Cranio-caudal mammogram of the left breast. 34-year-old patient.
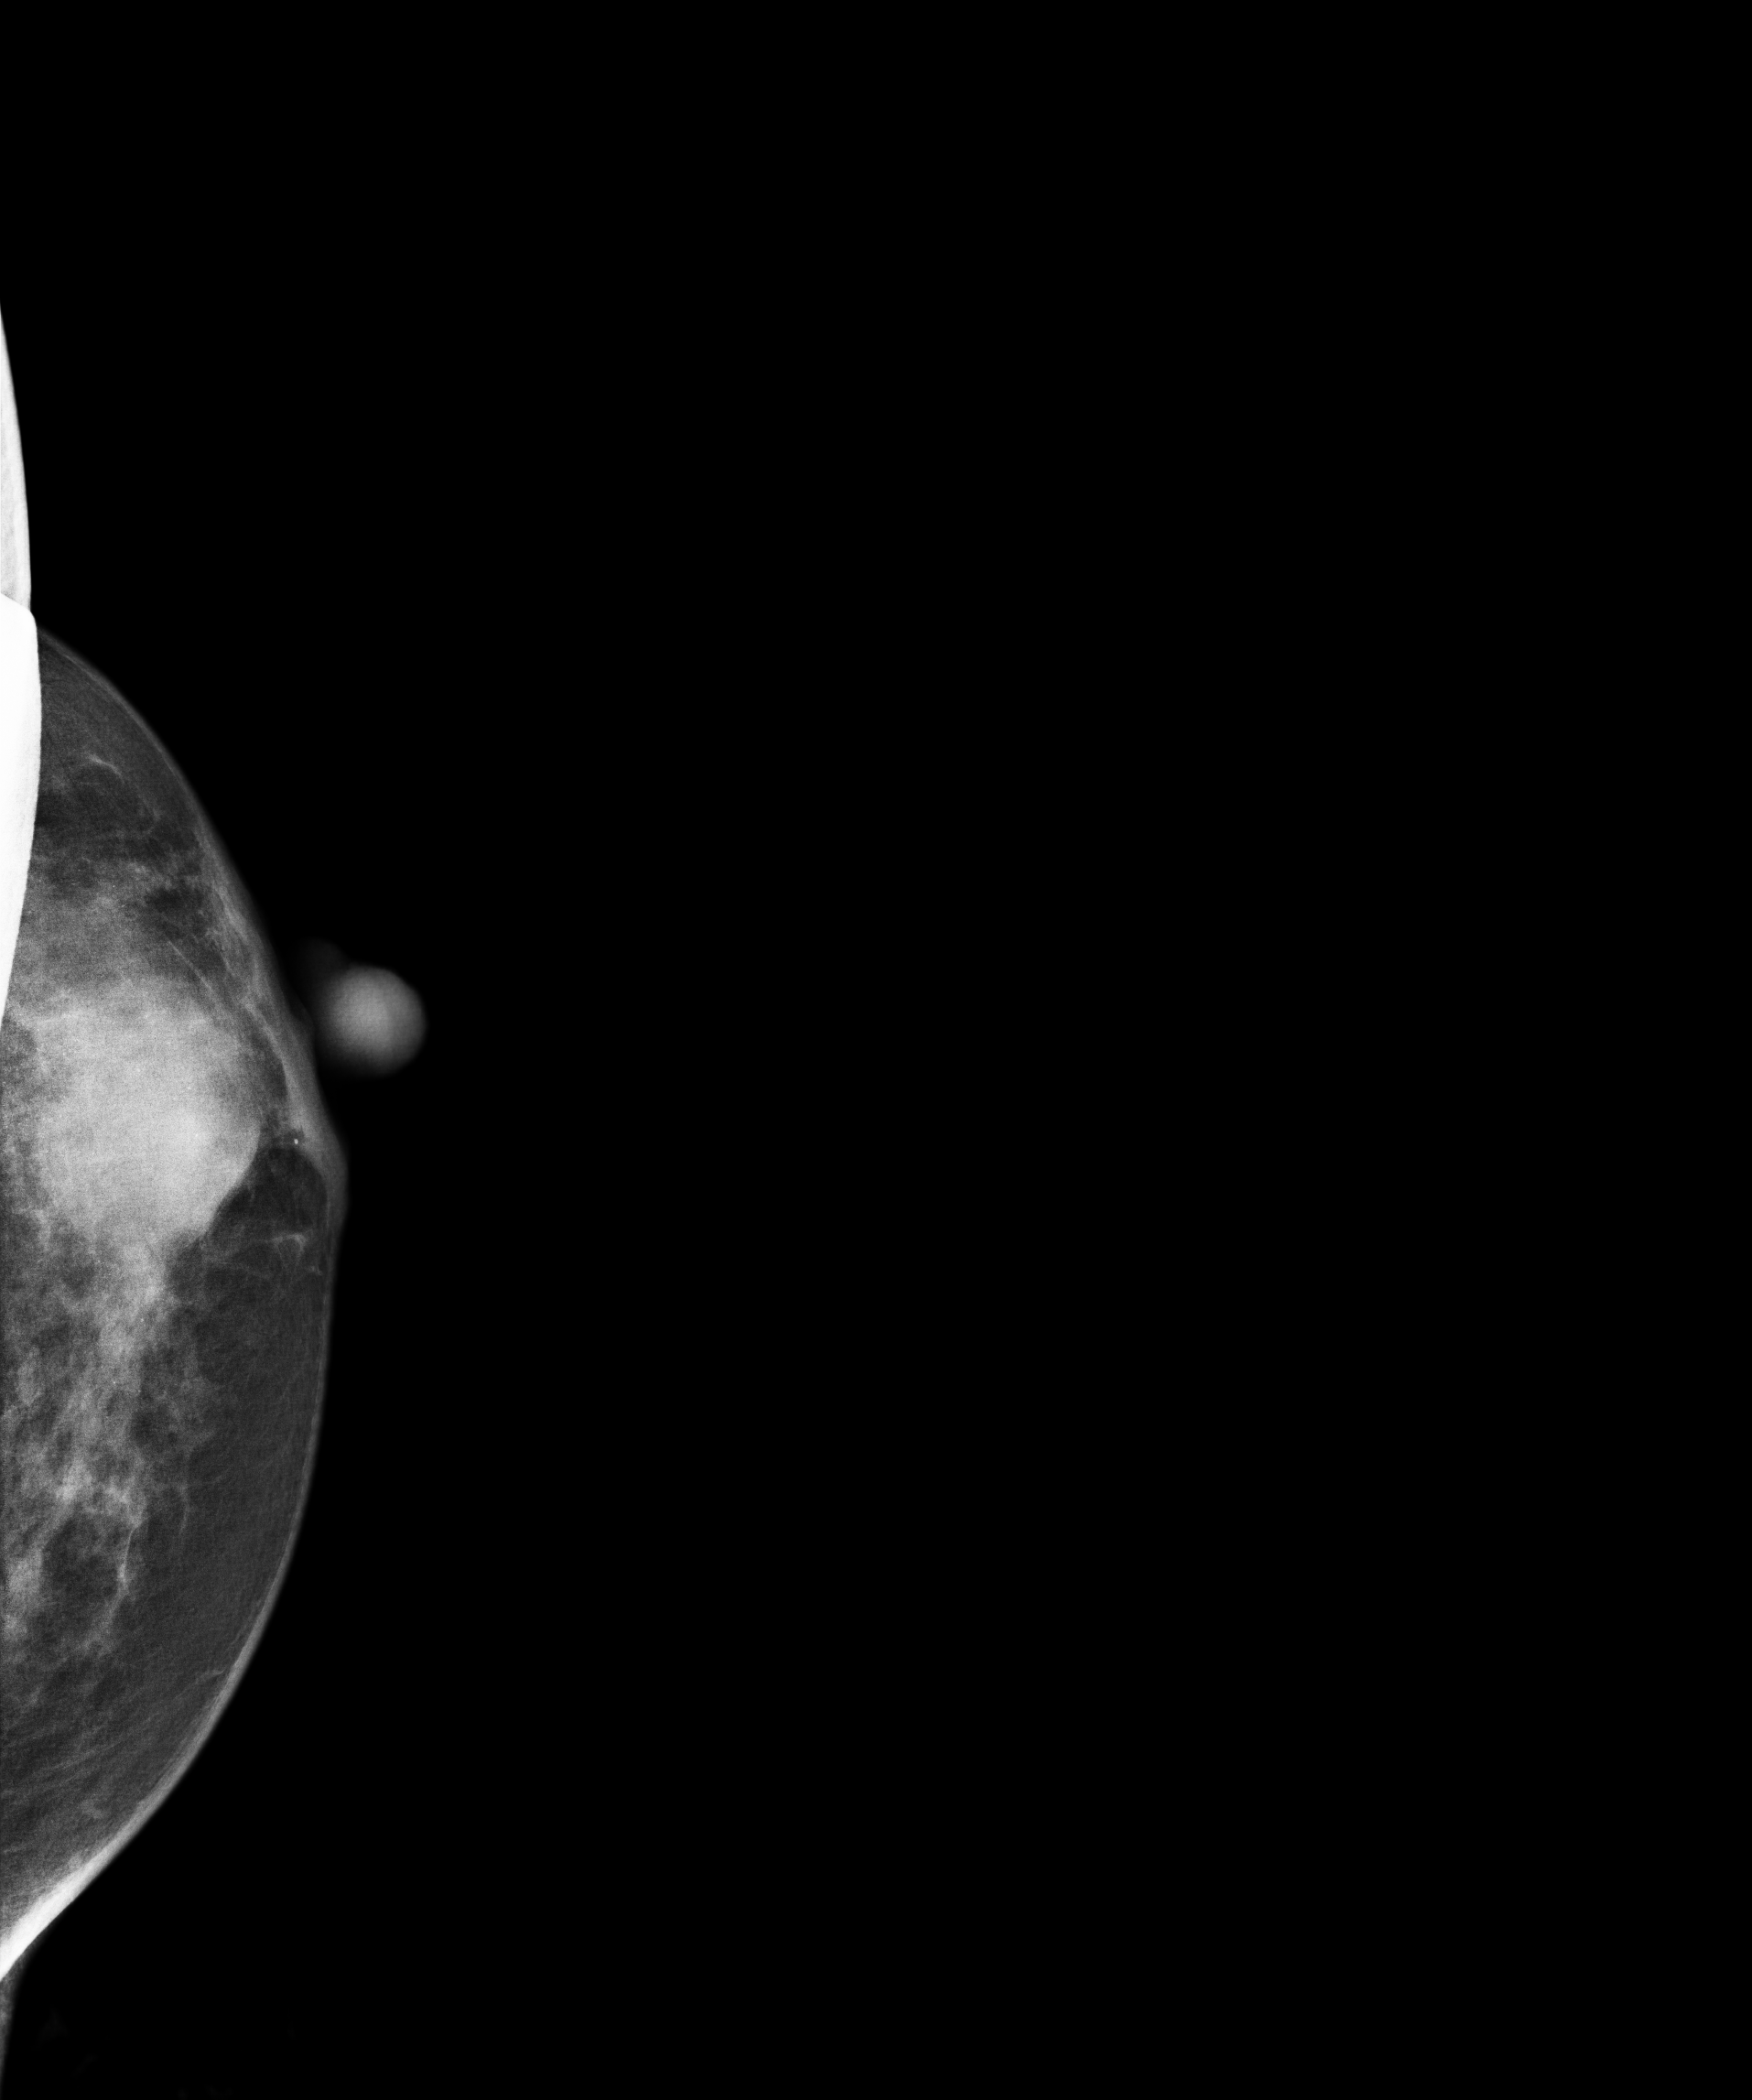
This breast has a mass and calcifications, histologically confirmed malignant.